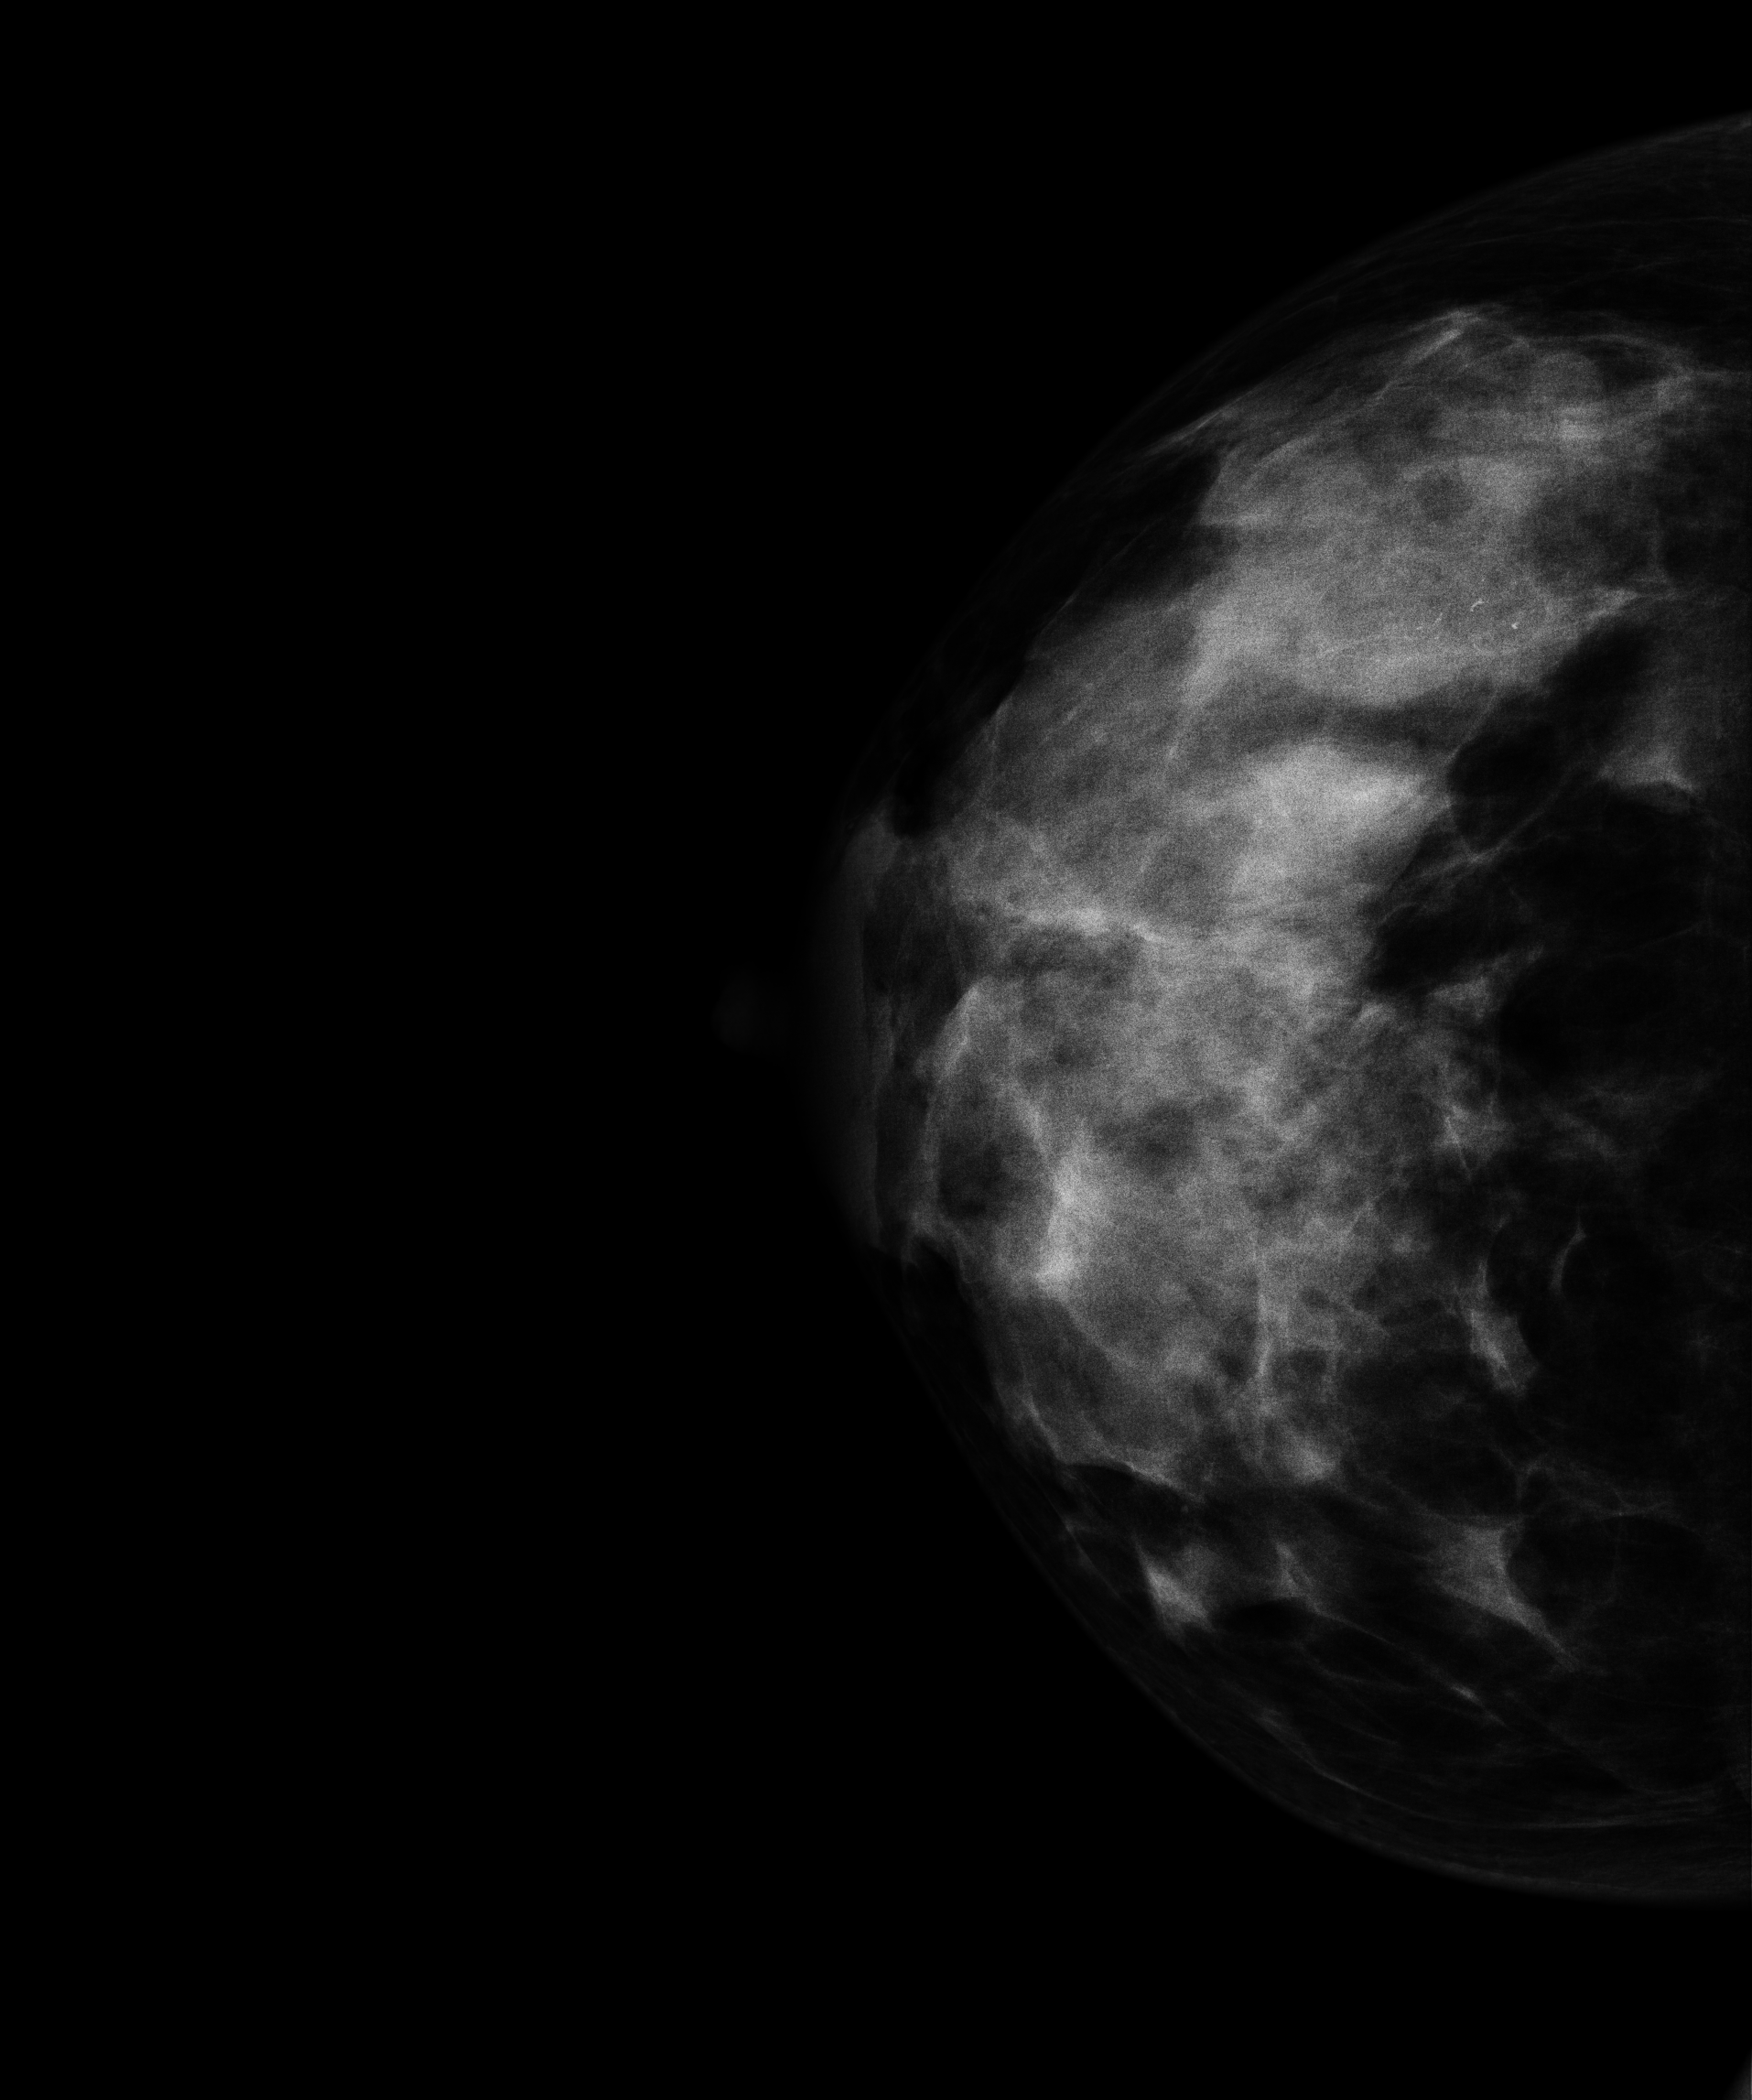
Digital mammography. Right breast, cranio-caudal projection. 50-year-old patient.
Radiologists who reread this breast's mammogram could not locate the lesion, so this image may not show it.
This breast has calcifications, biopsy-proven malignant. Molecular subtype: HER2-enriched.